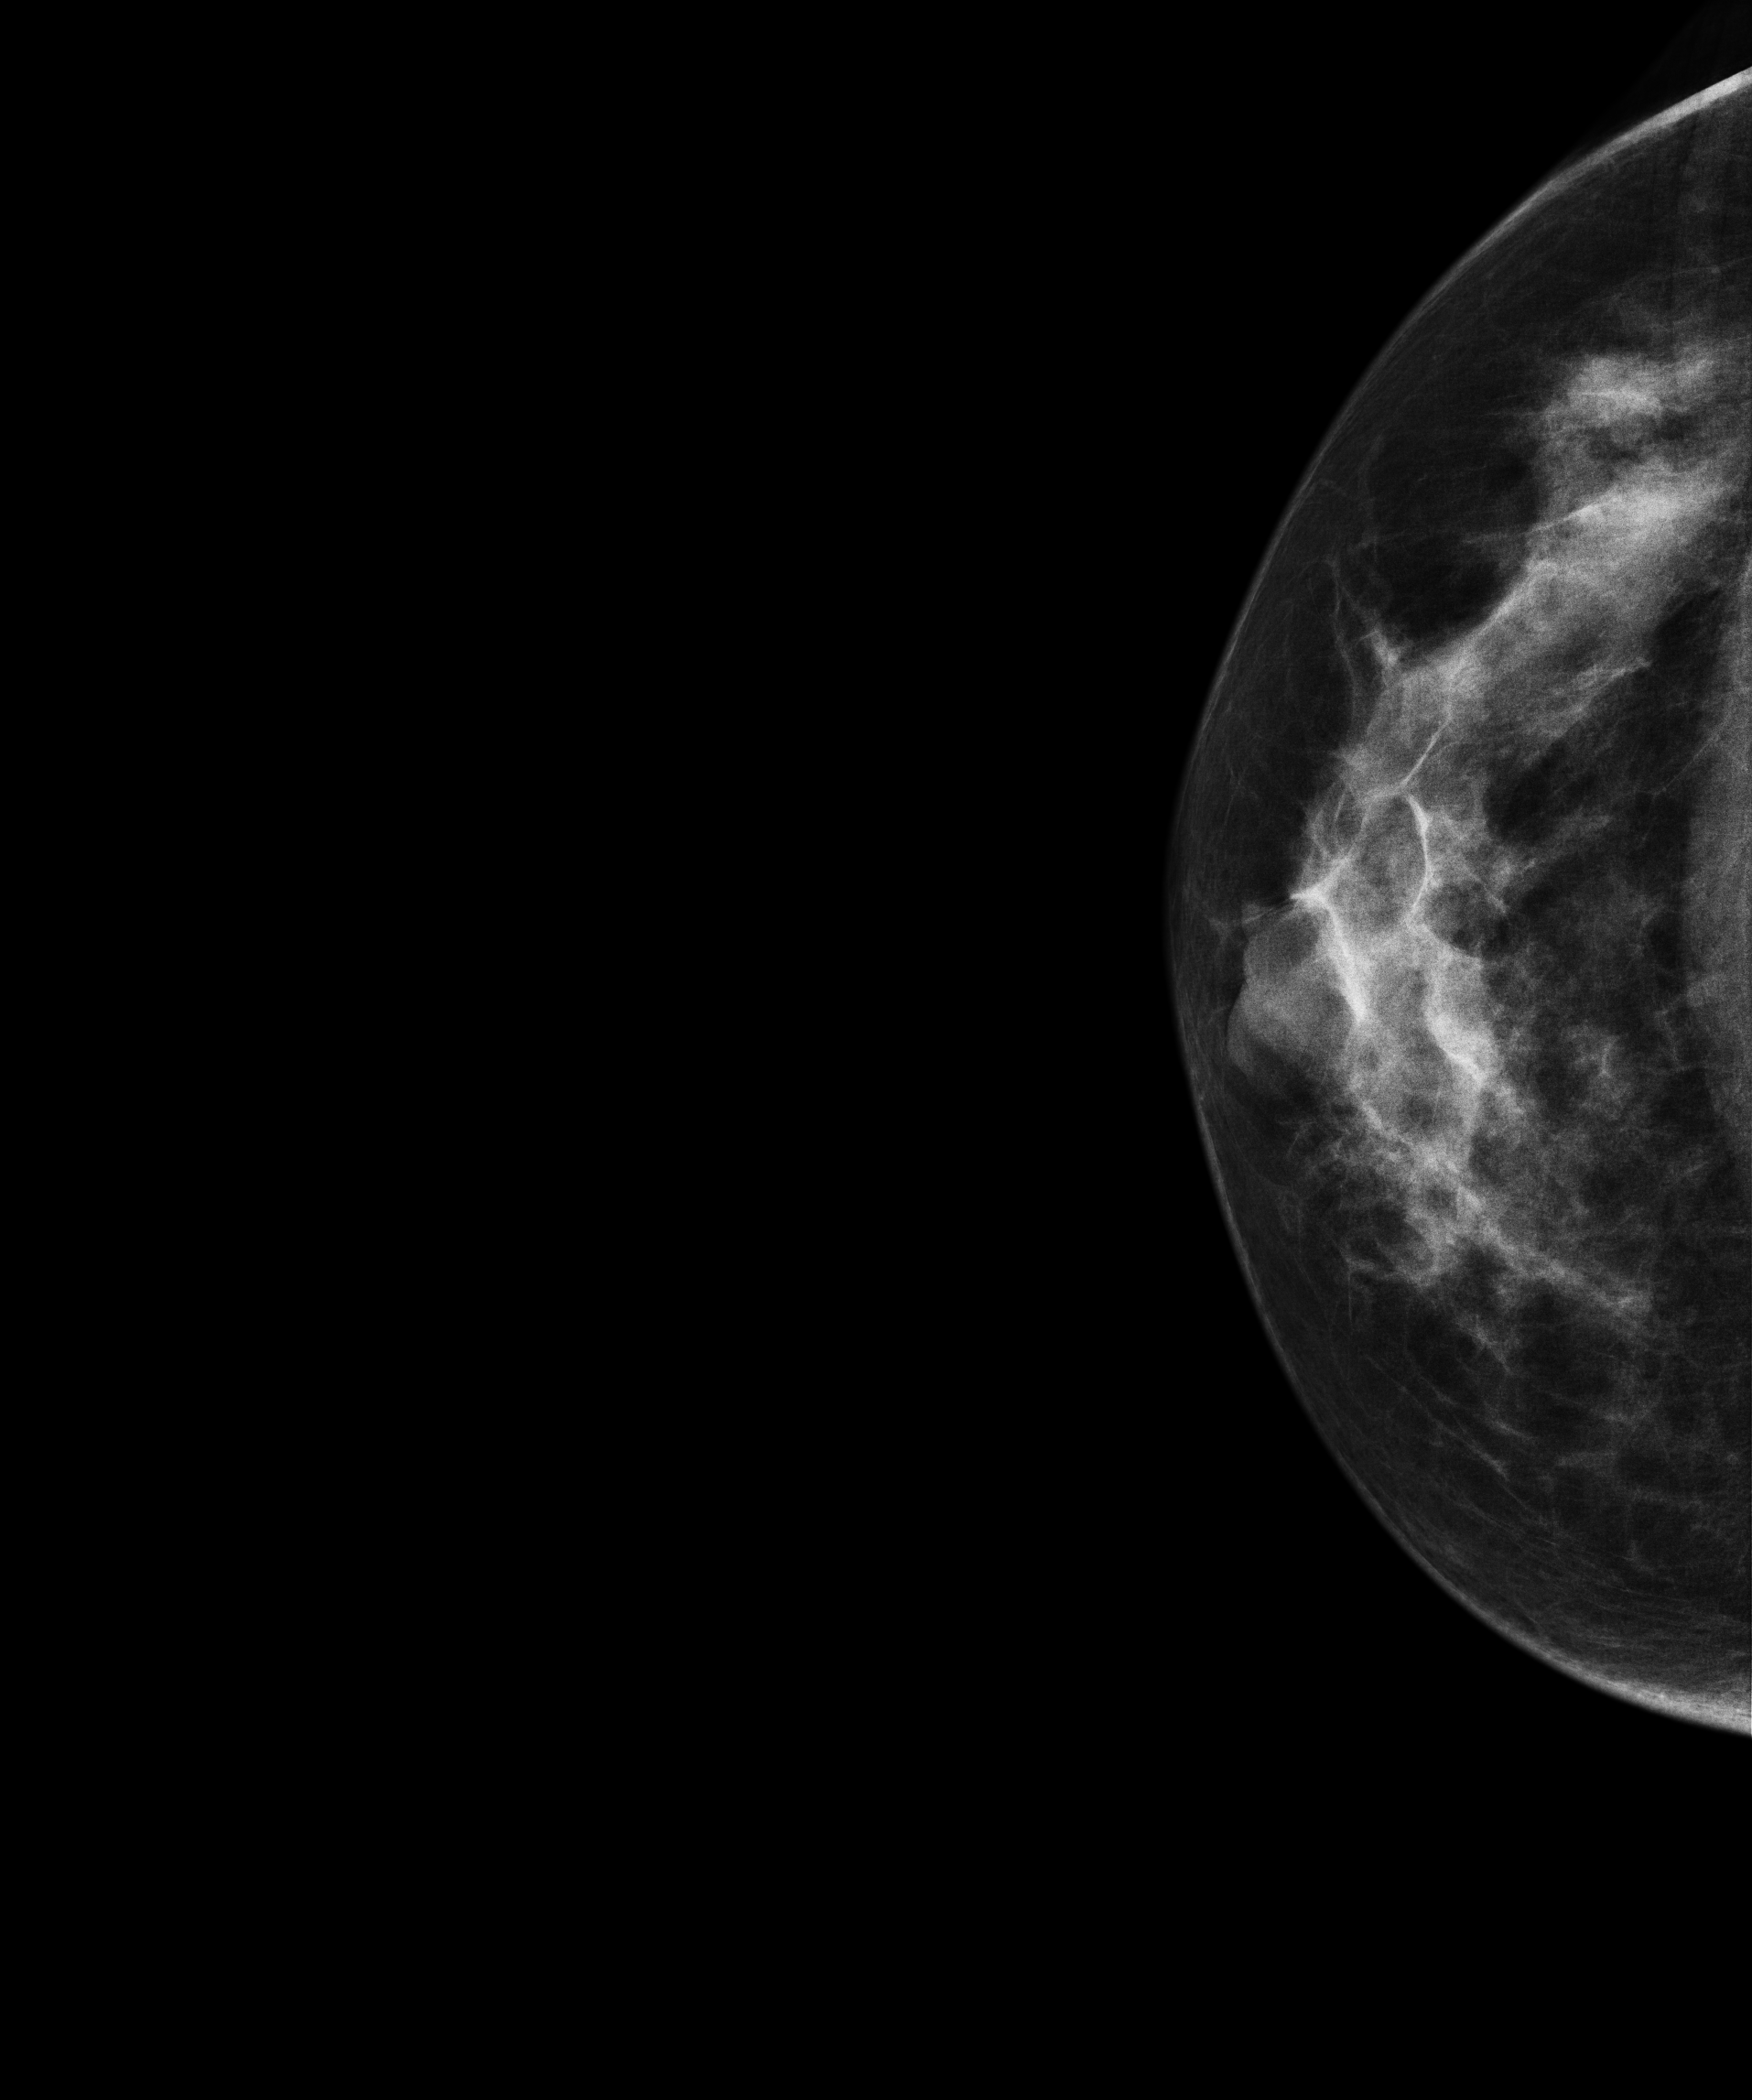
Digital mammography. Right breast, CC projection. 42-year-old patient.
Contralateral breast — no documented abnormality on this side.